Medio-lateral oblique mammogram of the left breast. 38-year-old patient.
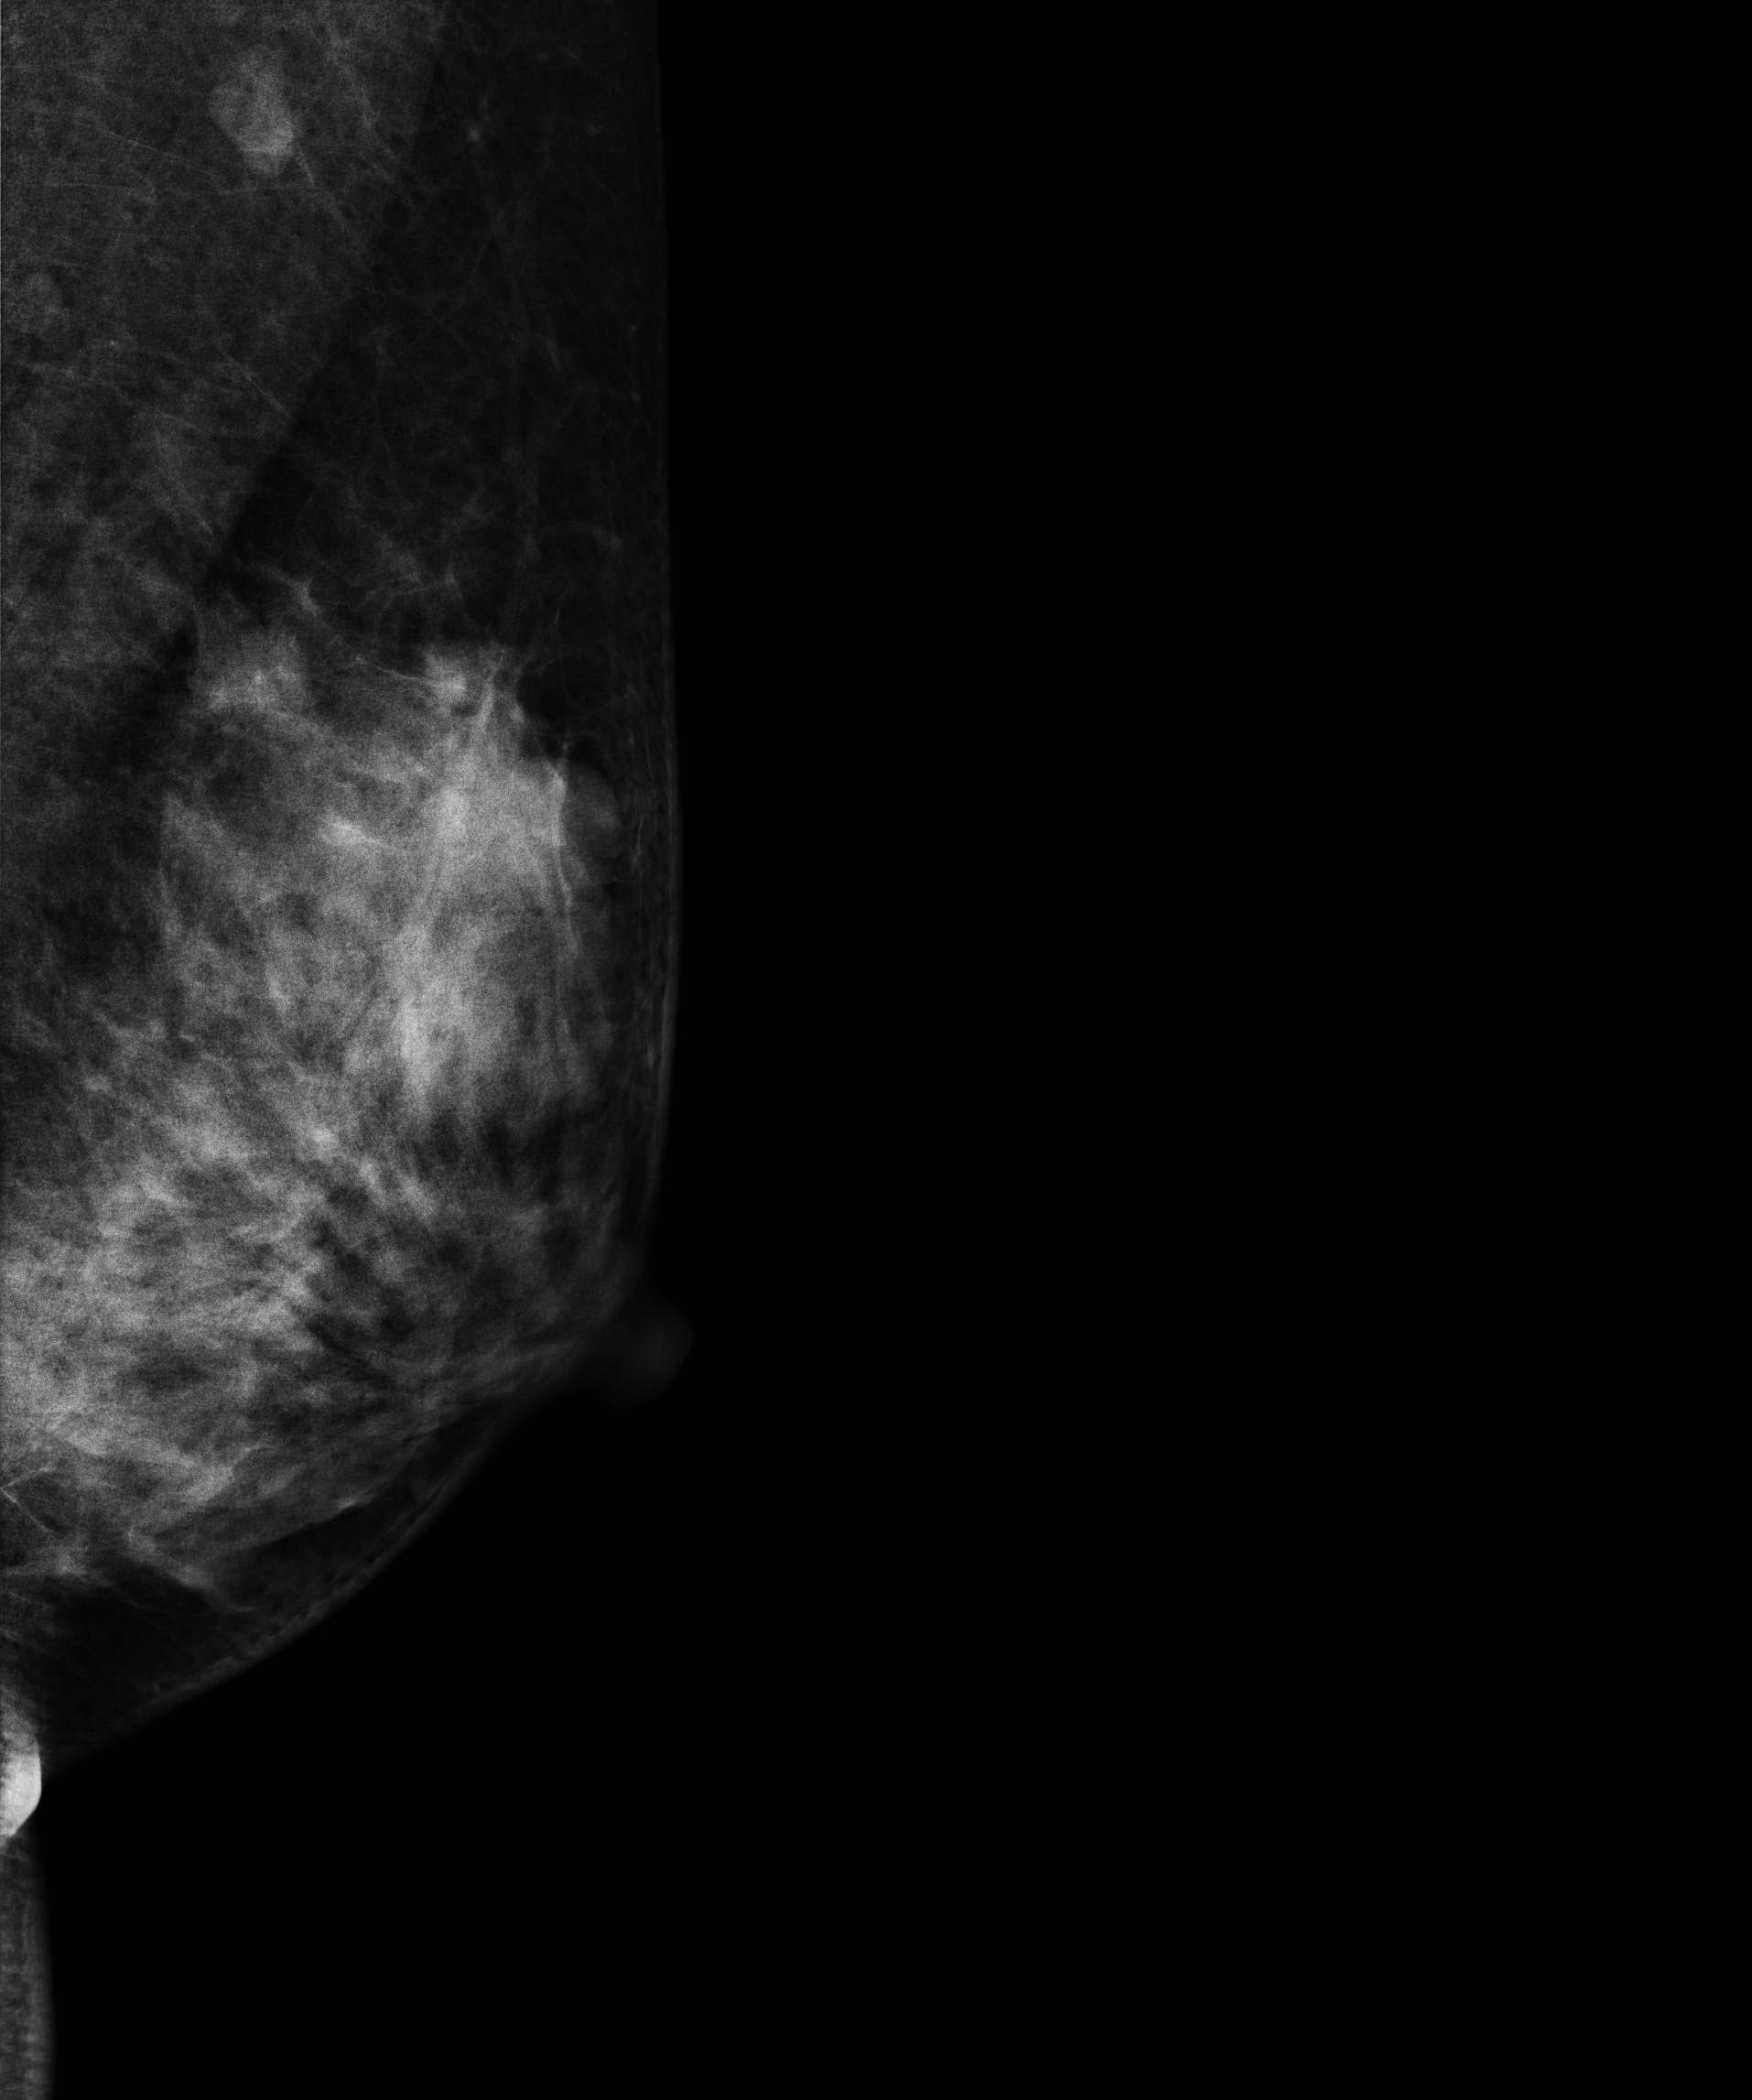
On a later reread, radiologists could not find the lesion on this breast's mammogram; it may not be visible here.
This breast has a mass, biopsy-confirmed benign.